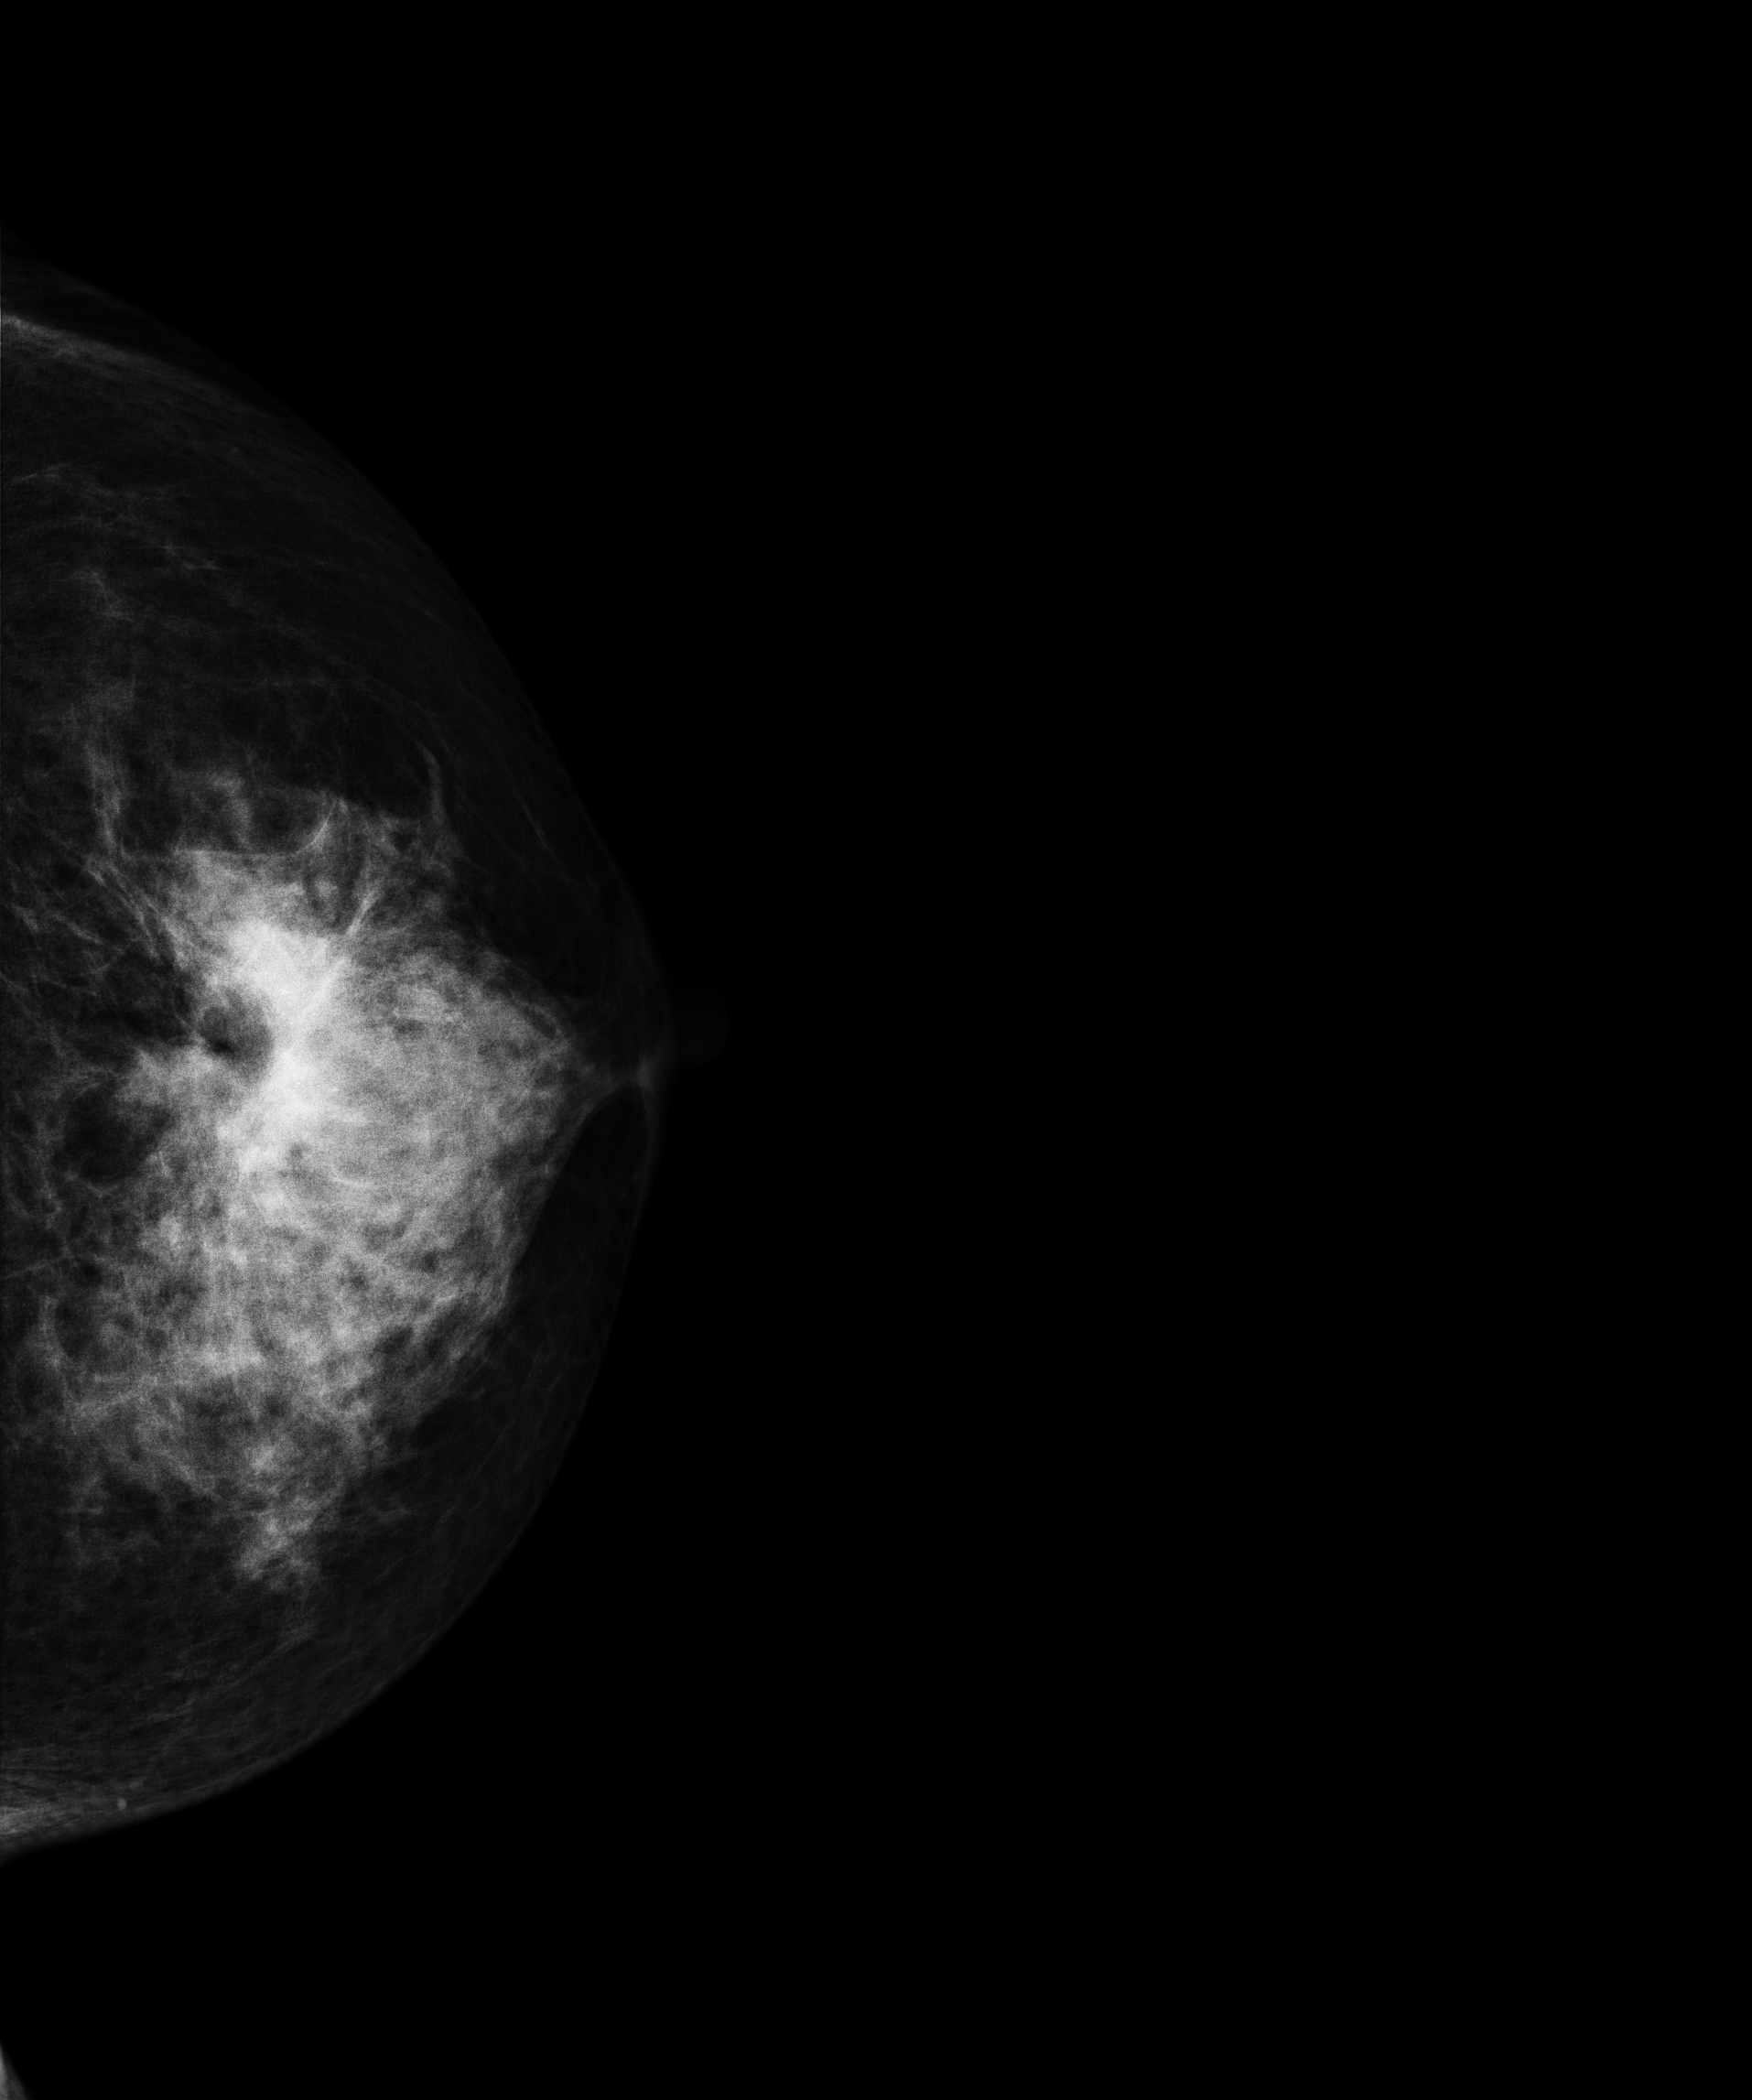
CC mammogram of the left breast. 56 y/o patient.
This breast has a mass, histologically confirmed malignant. Molecular subtype: luminal A.